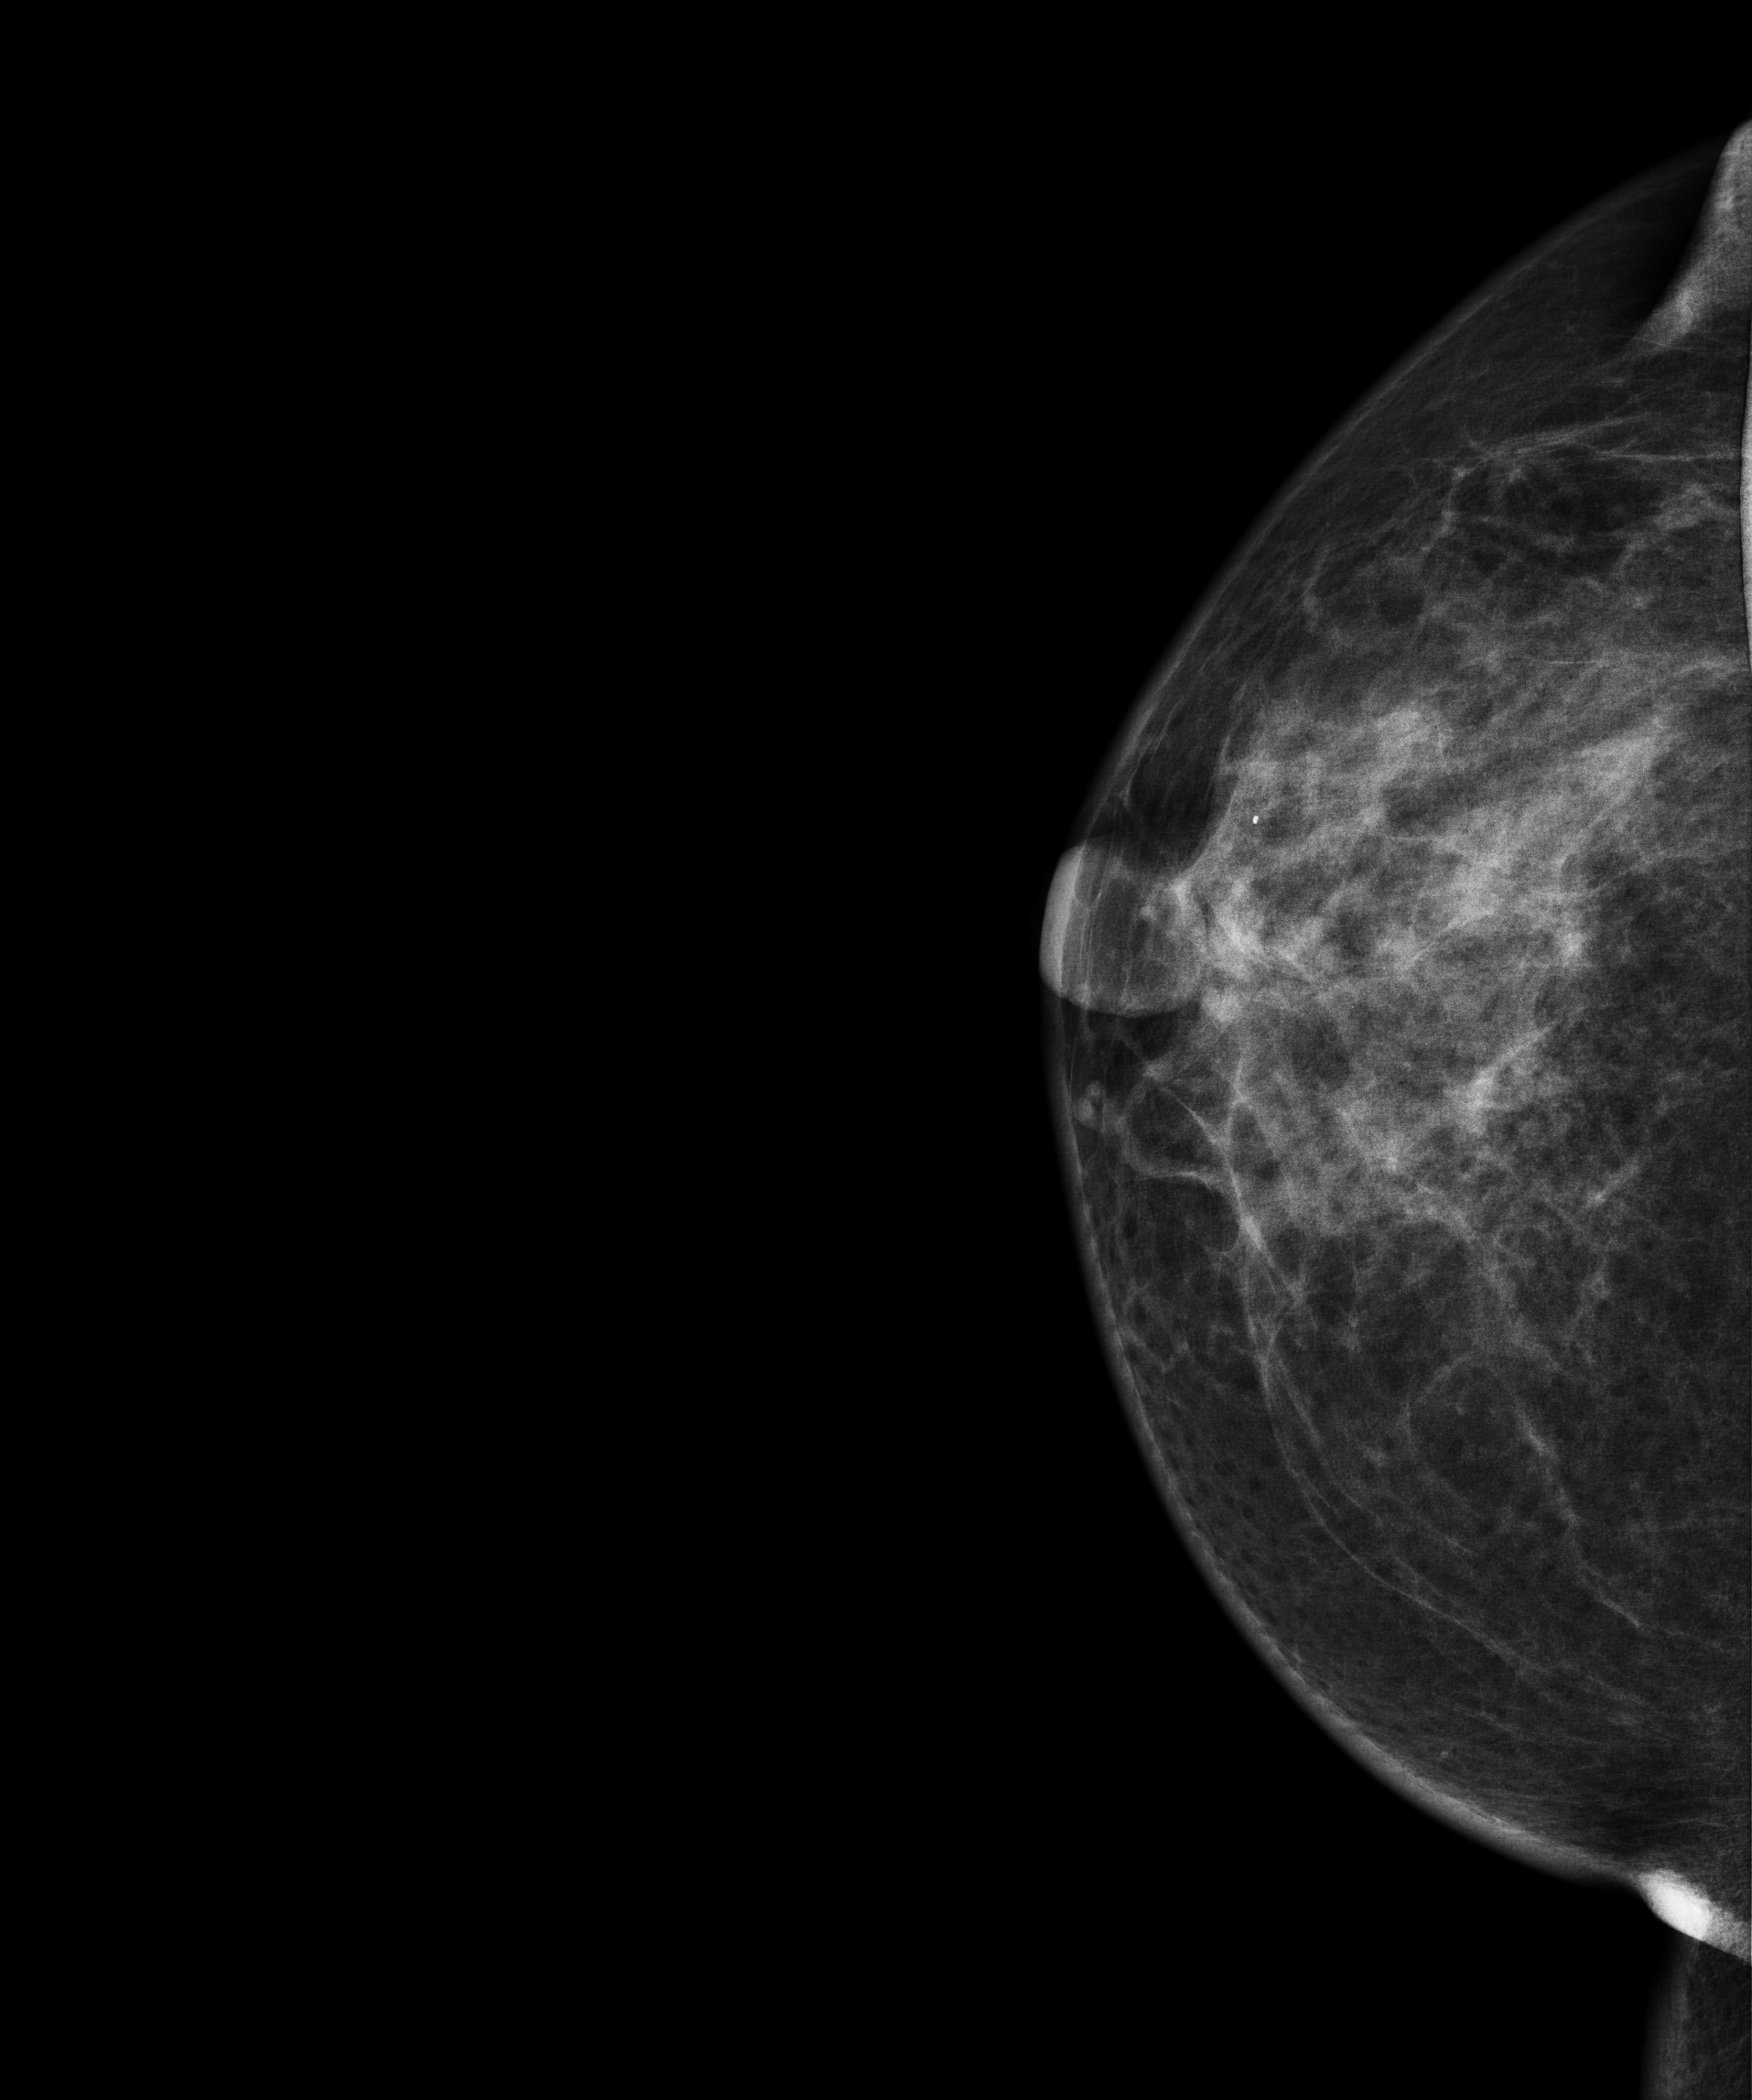
Right-breast mammogram, cranio-caudal. 48-year-old patient.
Contralateral breast — no documented abnormality on this side.